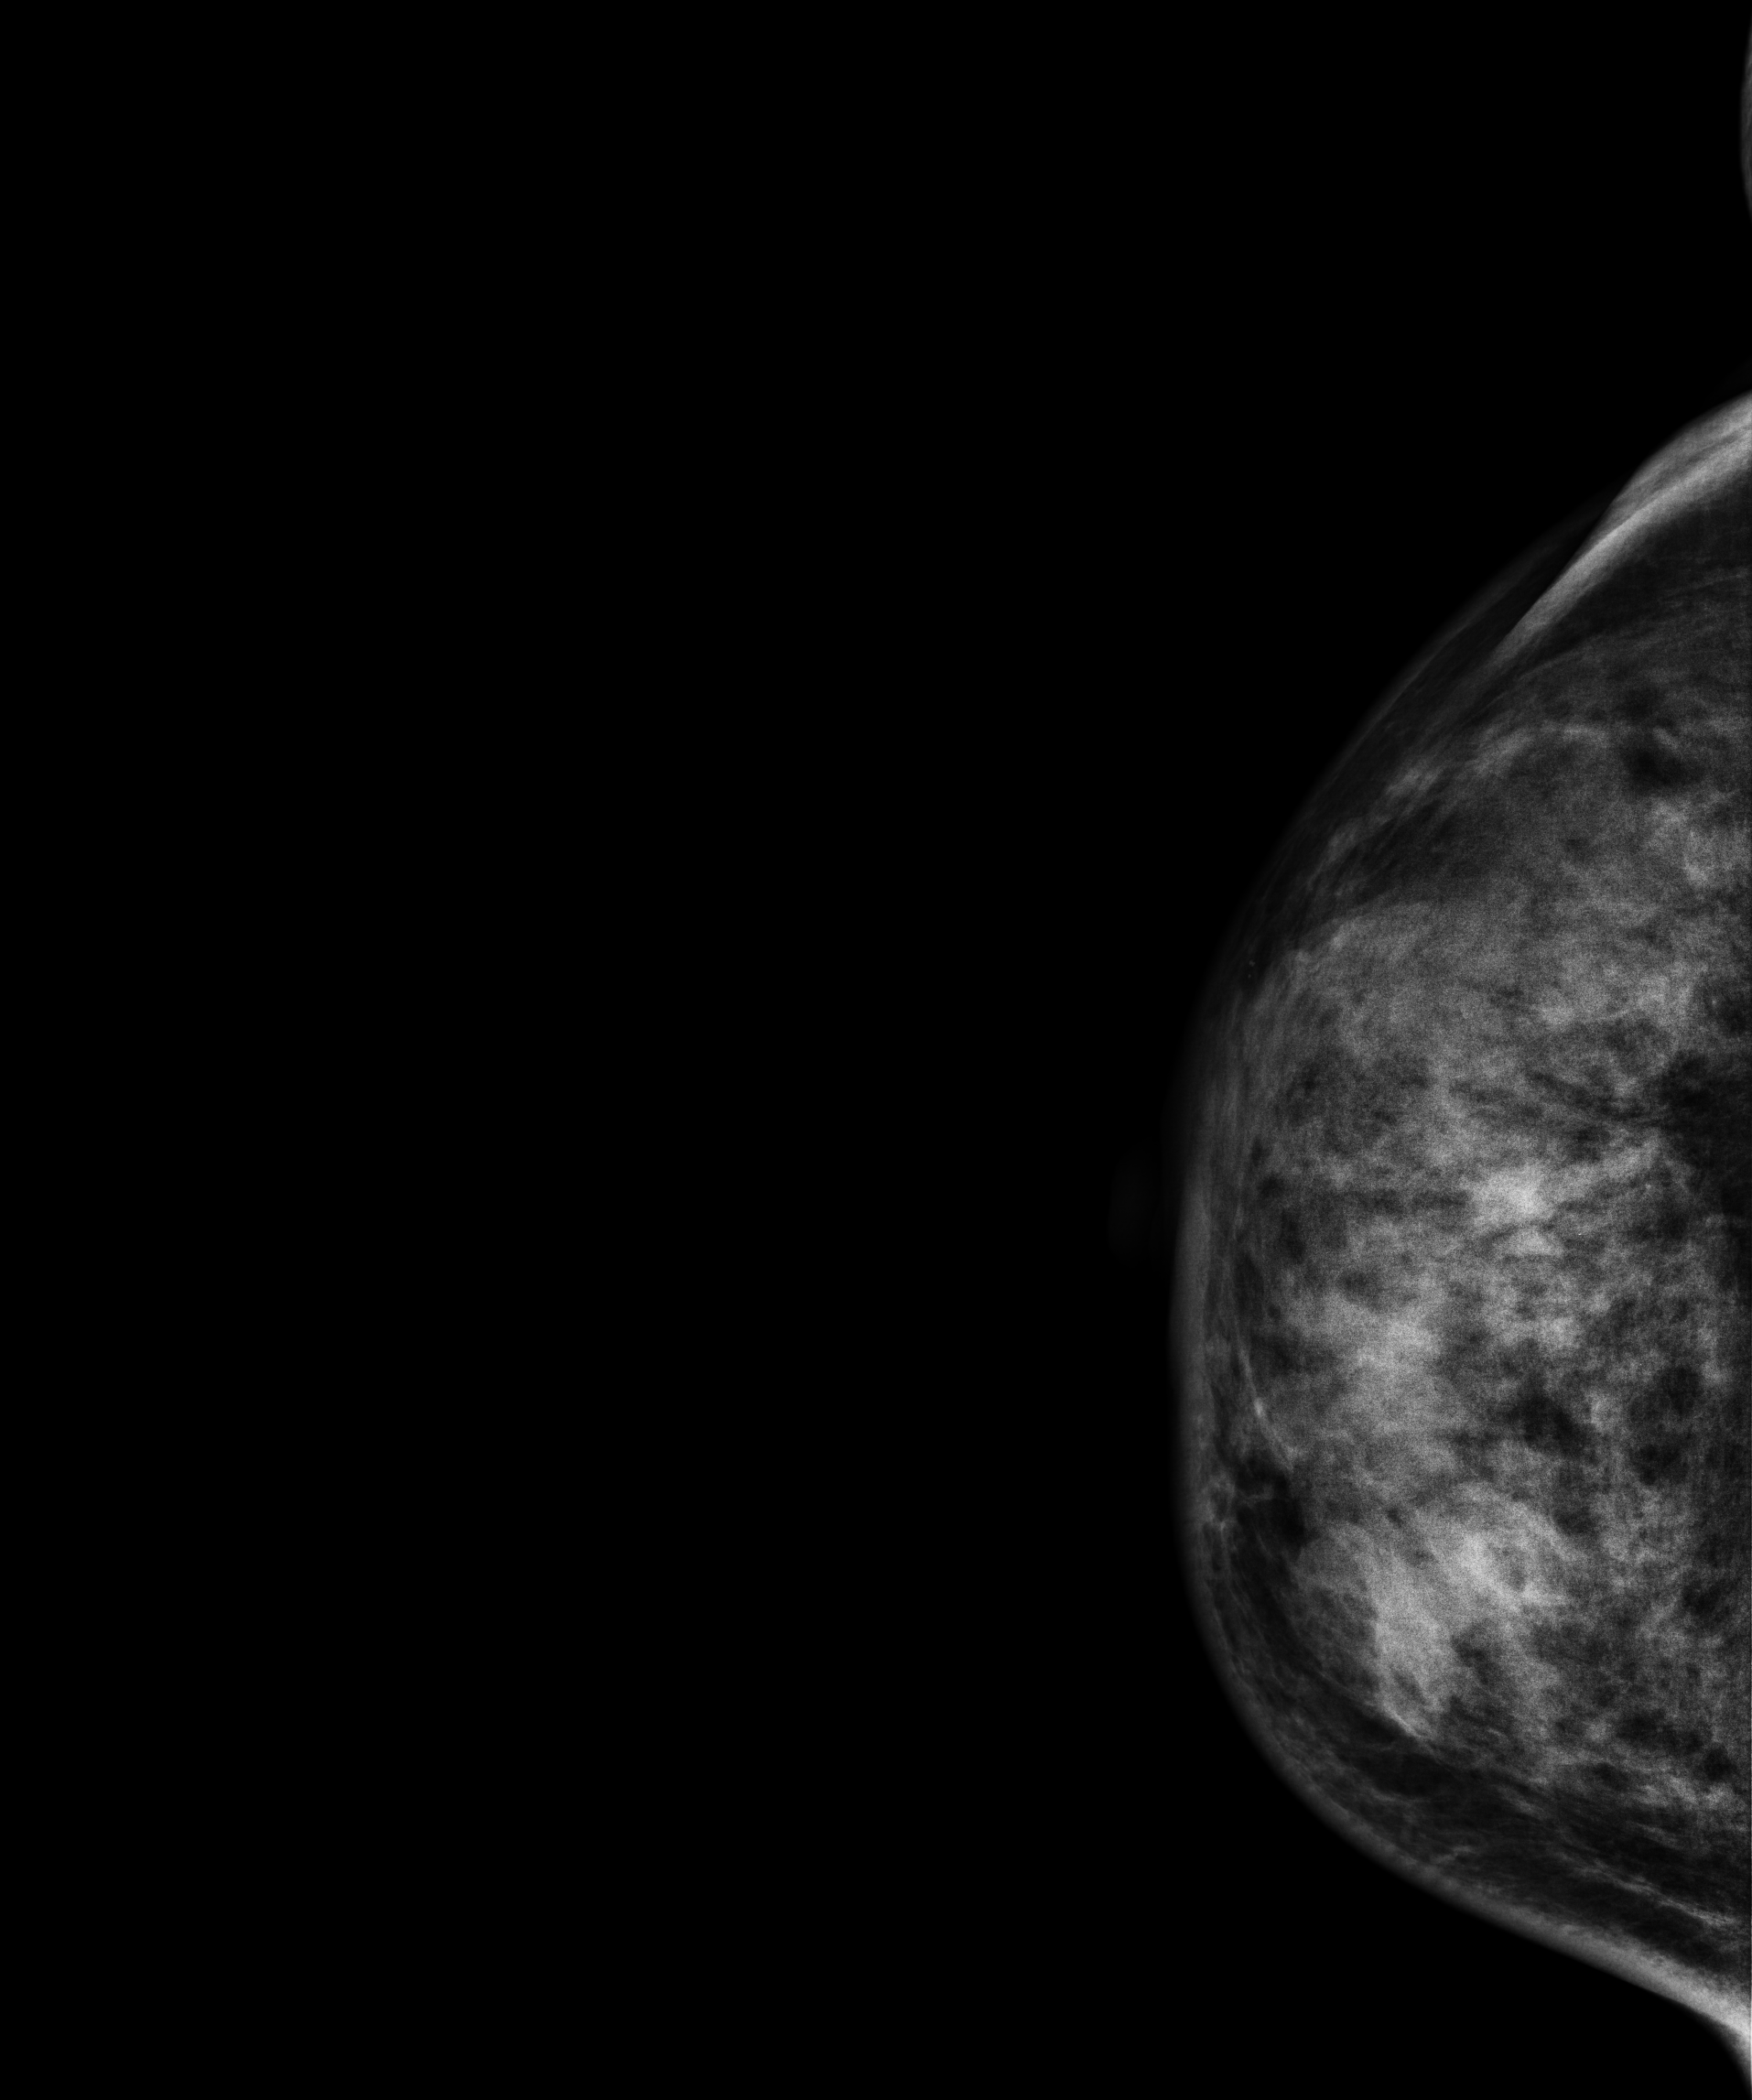
Digital mammography. Right breast, CC projection. Patient age 49.
This breast has a mass, biopsy-confirmed malignant. Molecular subtype: triple-negative.